MLO mammogram of the left breast. Patient age 48.
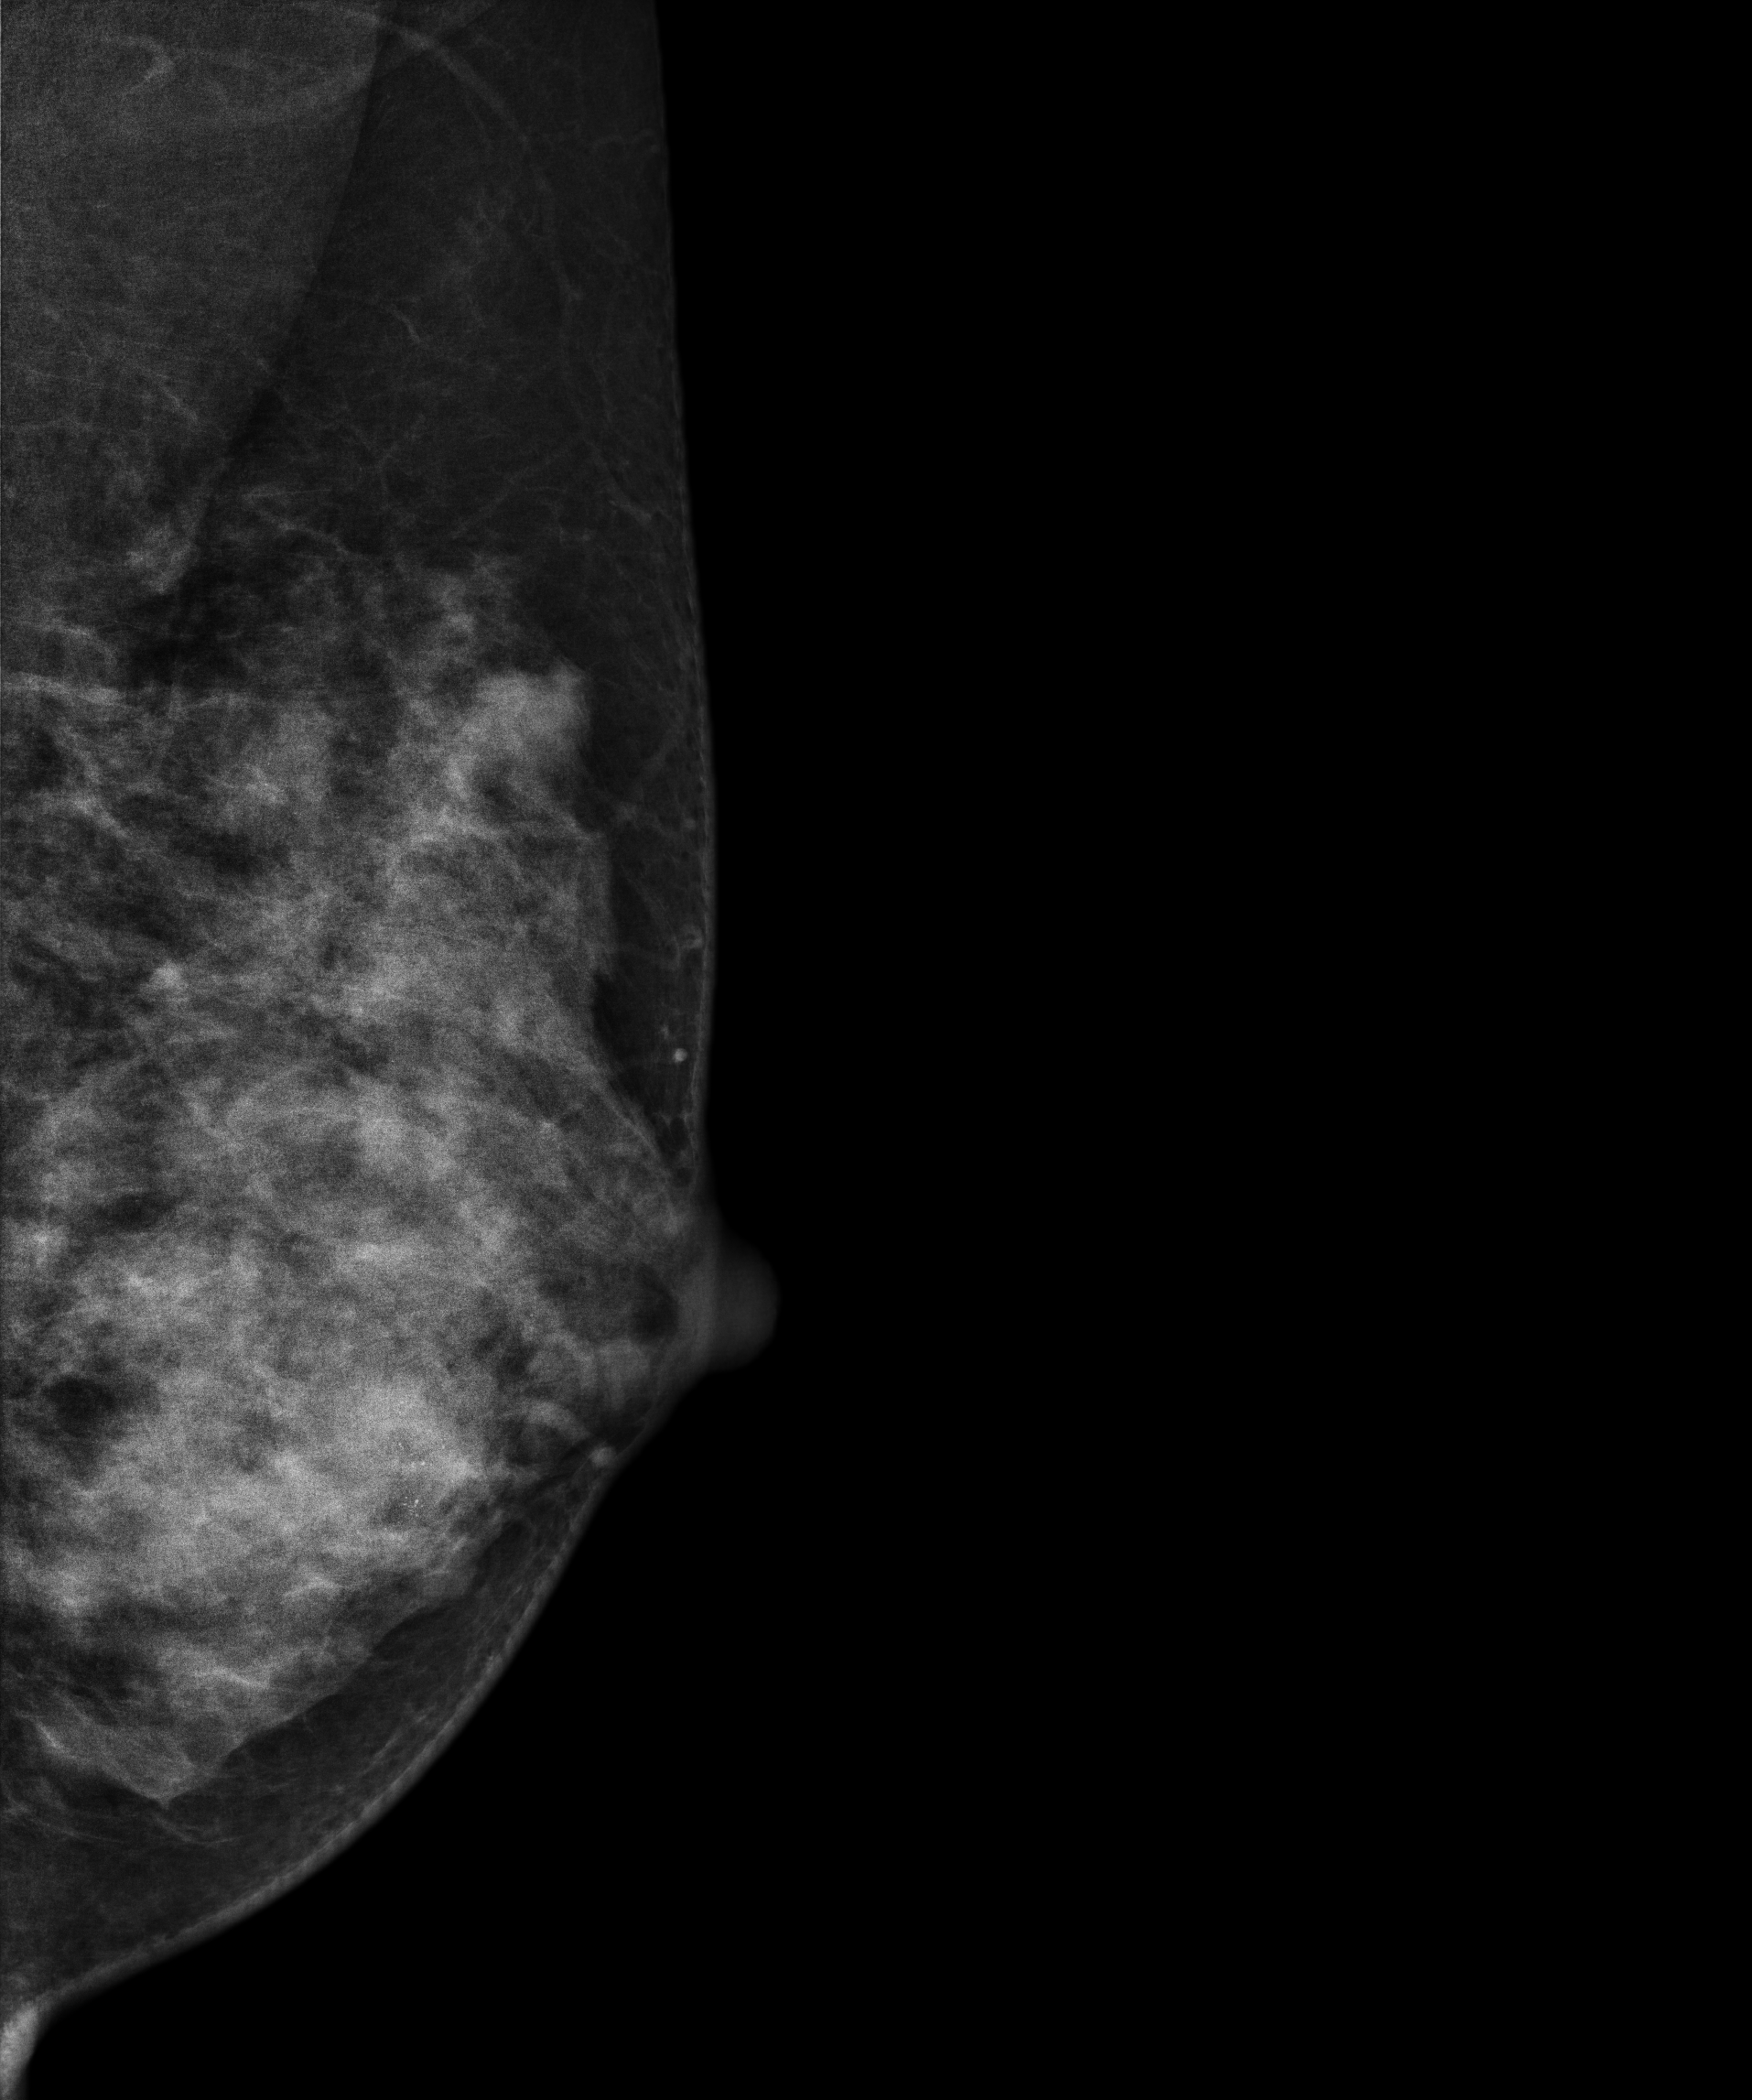
This breast has a mass and calcifications, biopsy-confirmed malignant.